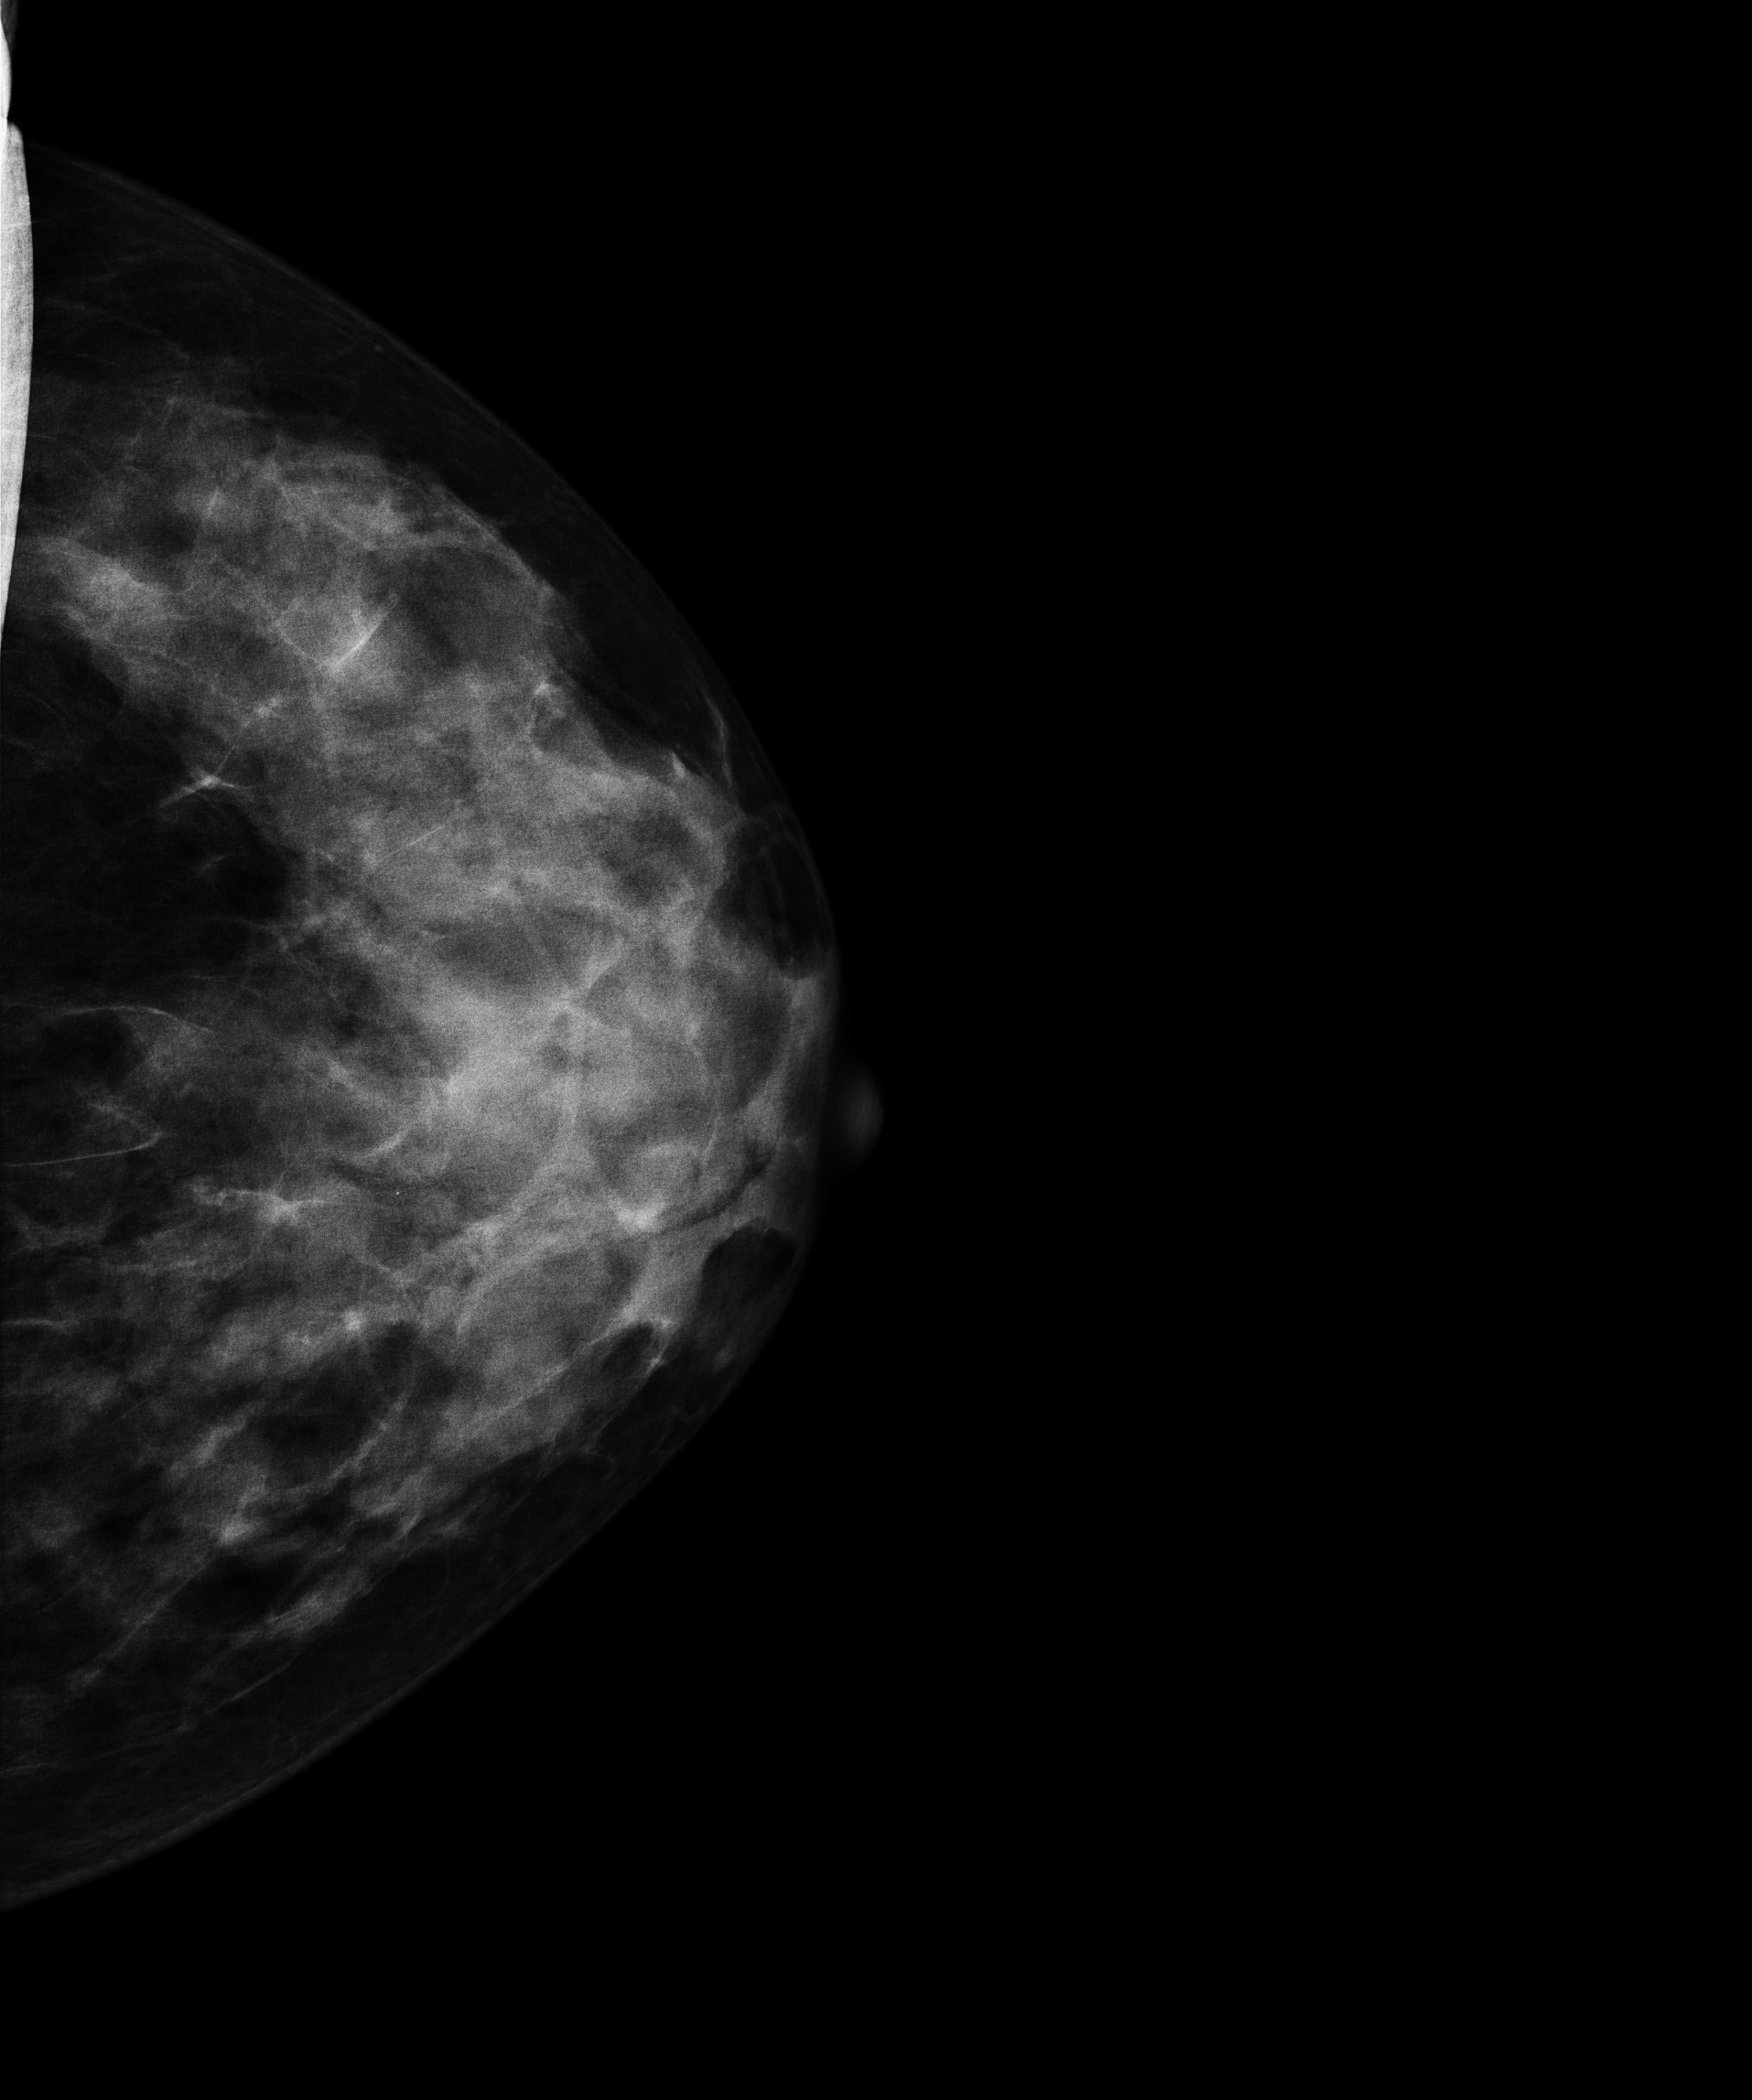
Mammogram, left breast, cranio-caudal view. Patient age 39.
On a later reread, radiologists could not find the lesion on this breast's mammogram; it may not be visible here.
This breast has a mass, biopsy-proven benign.